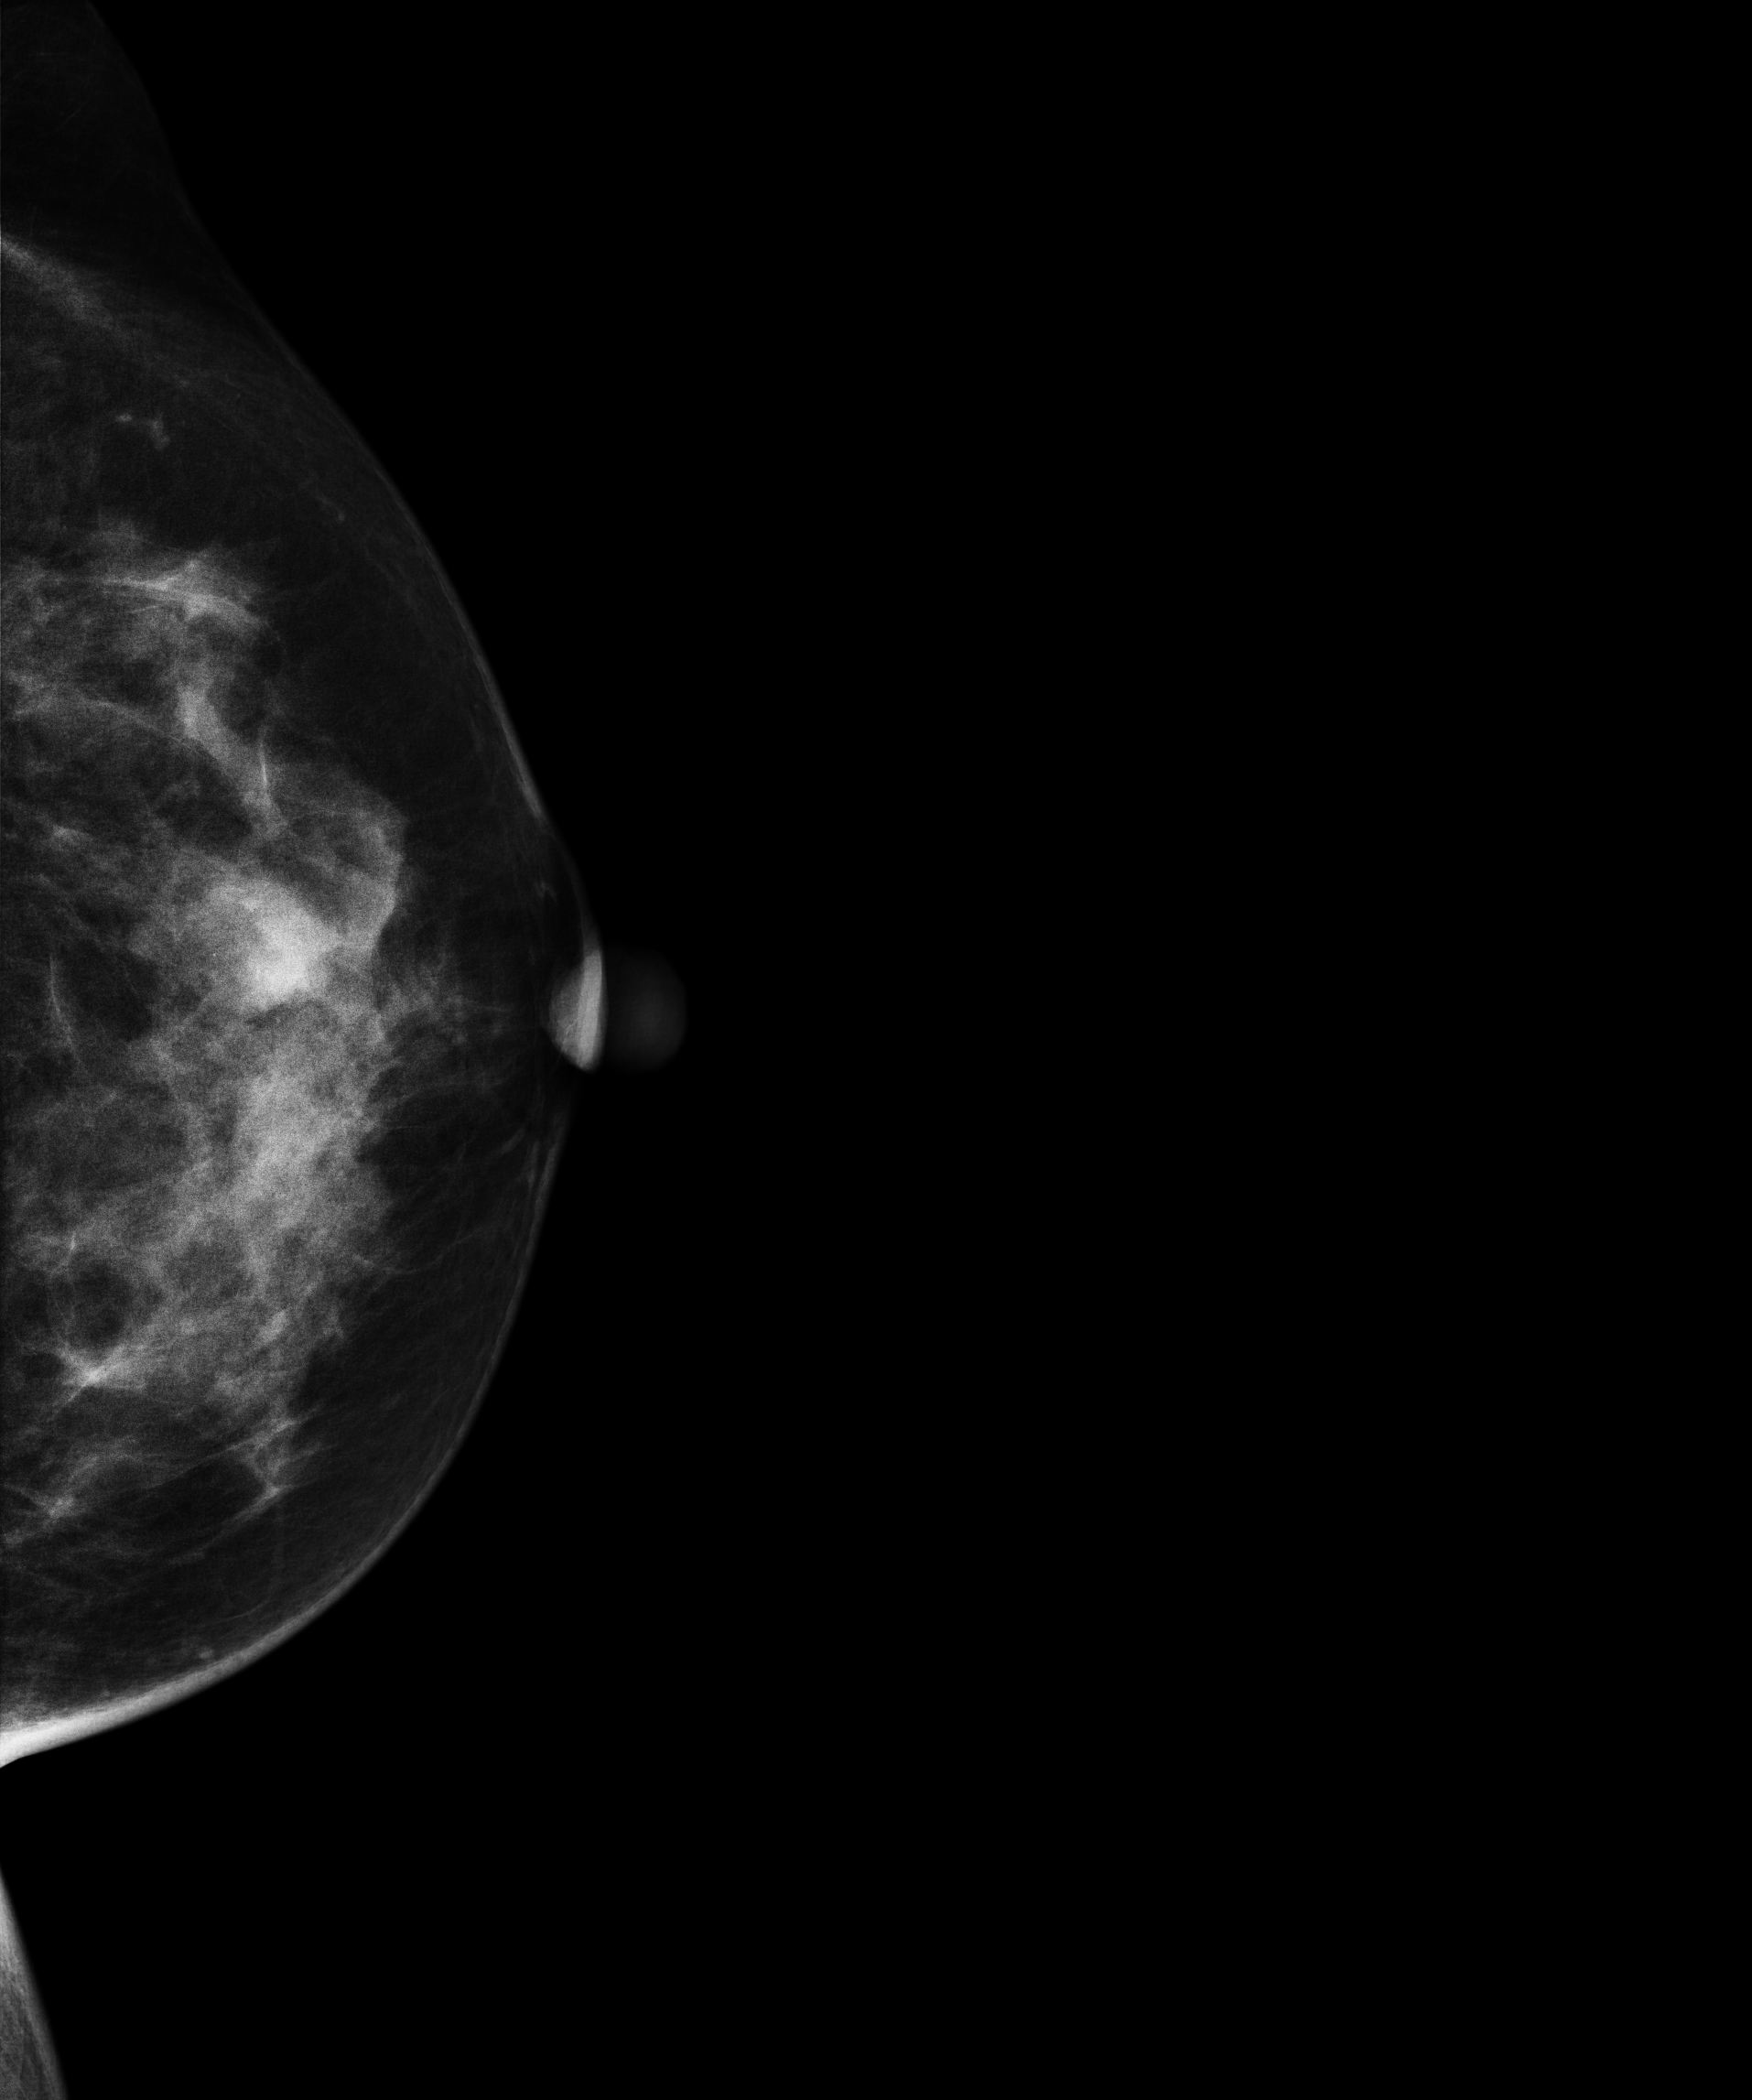
Digital mammography. Left breast, CC projection. 40-year-old patient.
This breast has a mass and calcifications, pathology-confirmed benign.